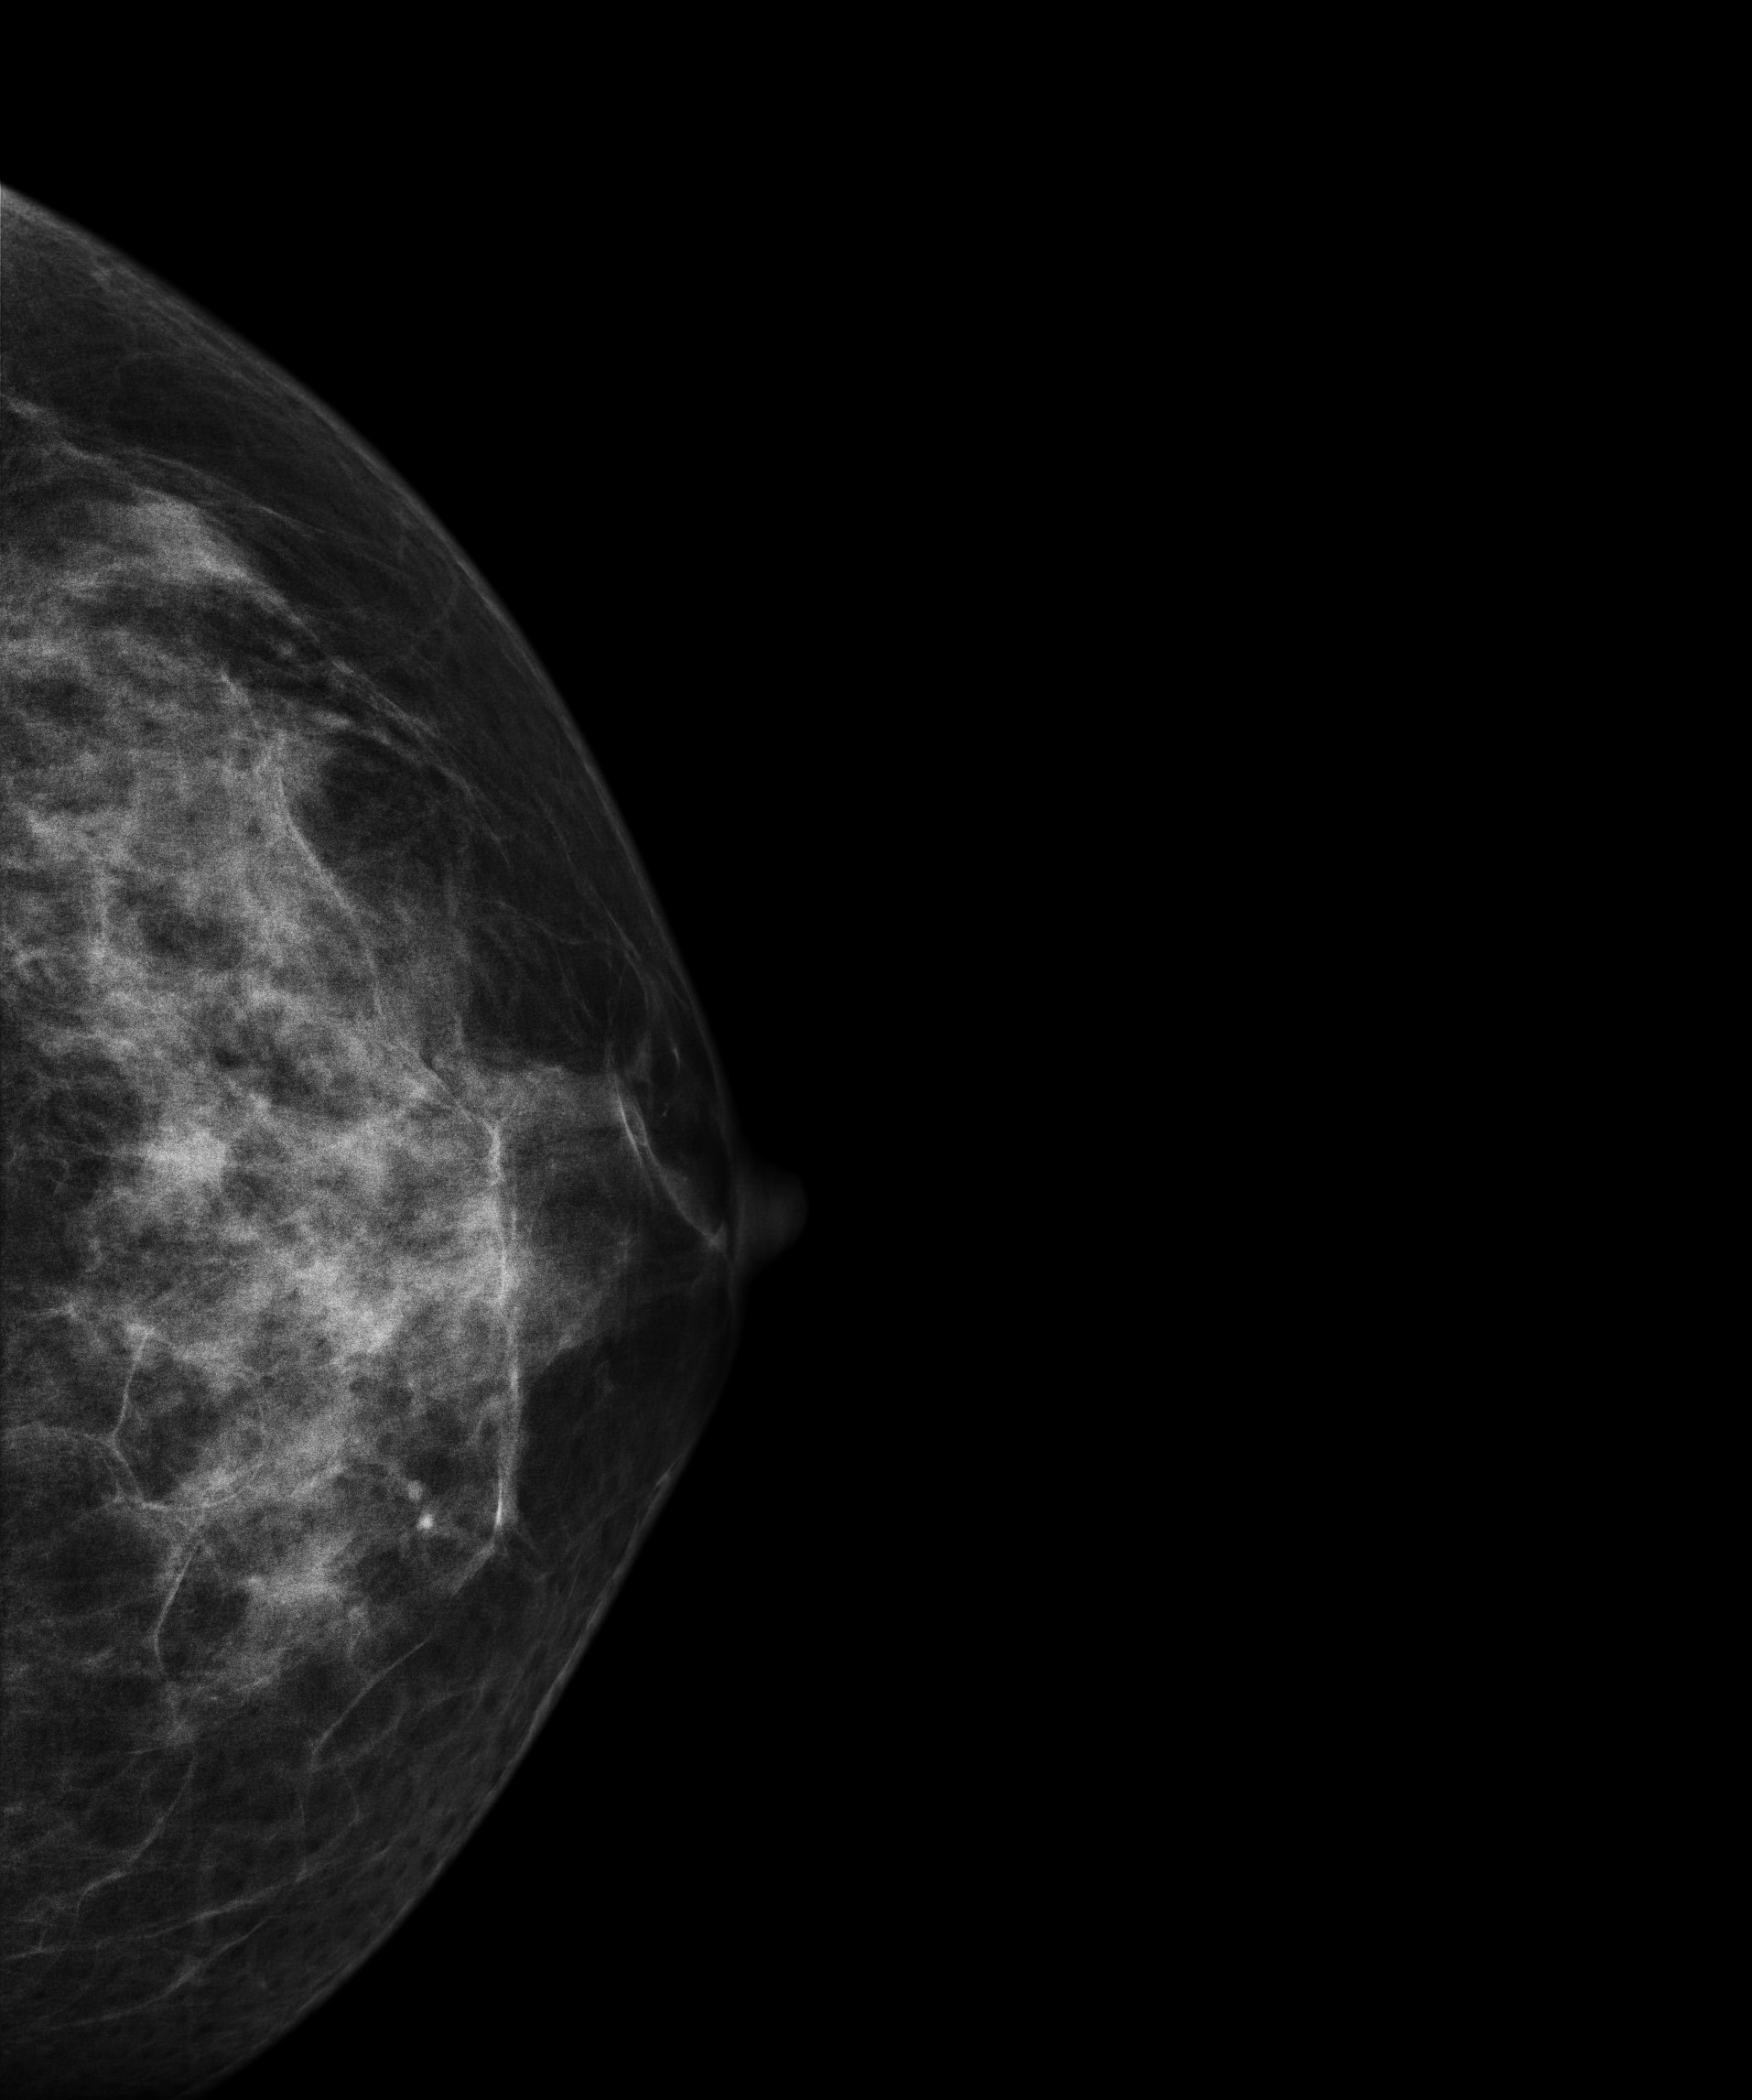
Digital mammography. Left breast, CC projection. 41-year-old patient.
Contralateral breast — no documented abnormality on this side.